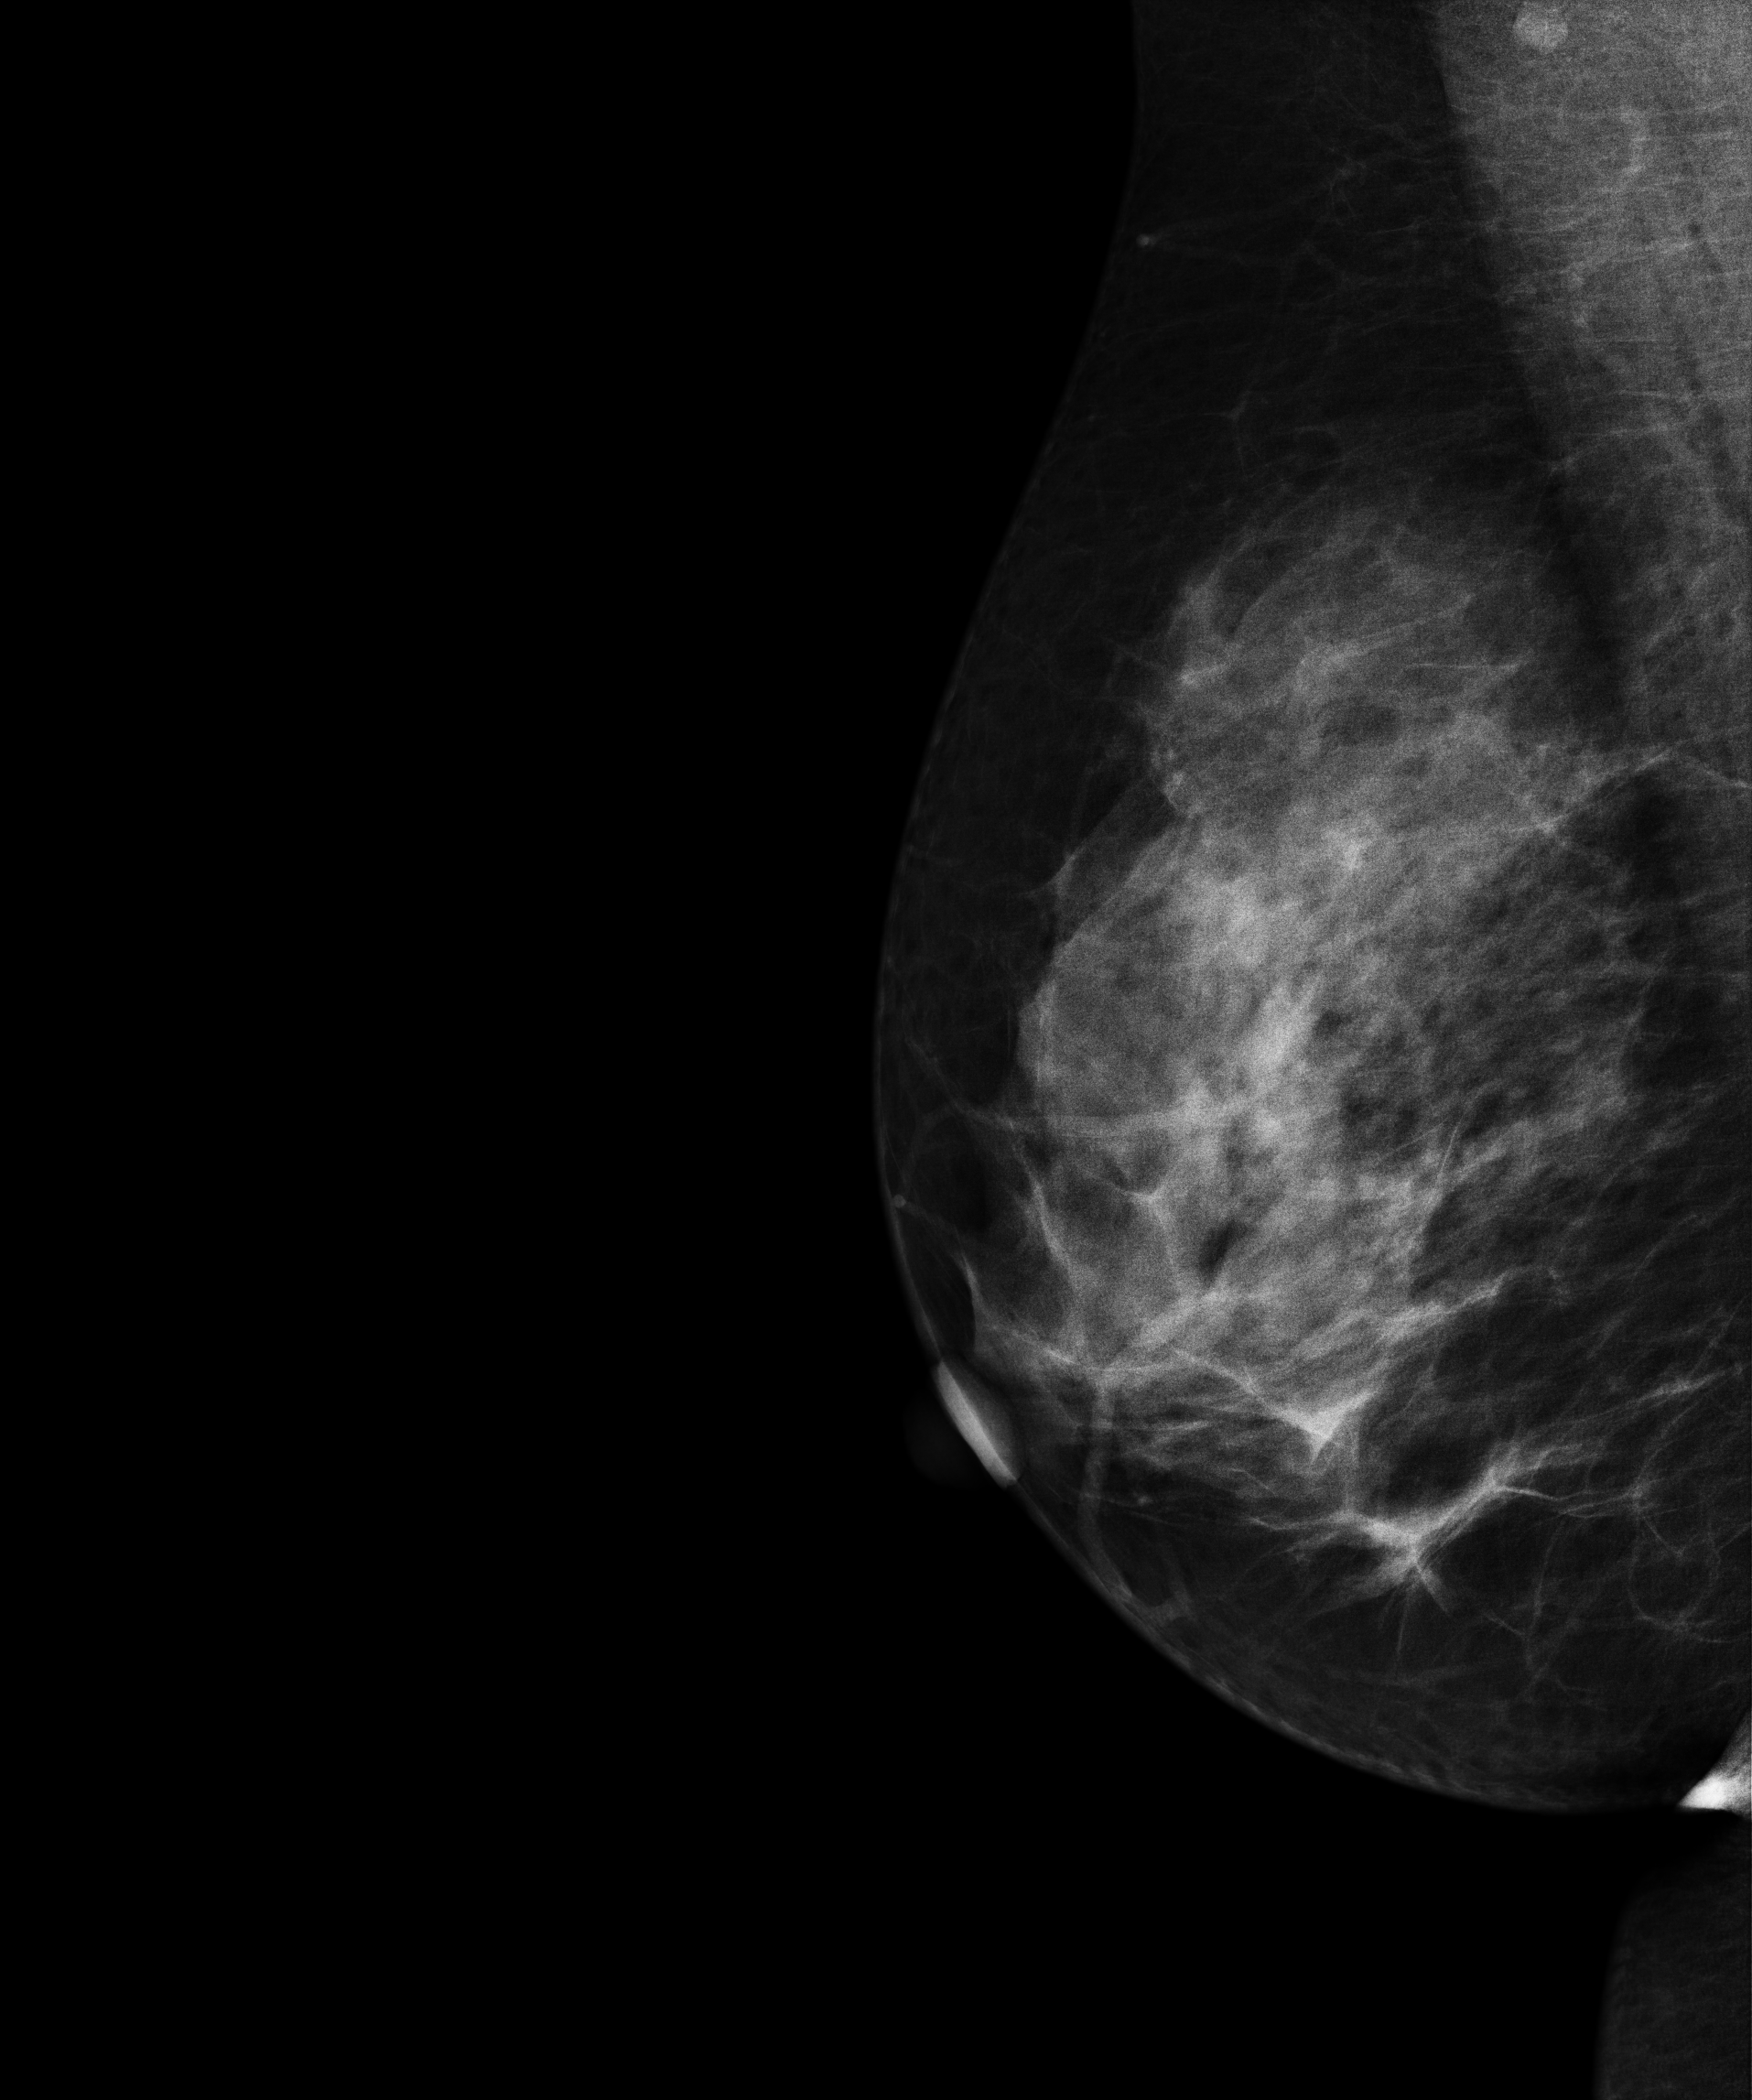
Mammogram, right breast, MLO view. Patient age 48.
Contralateral breast — no documented abnormality on this side.